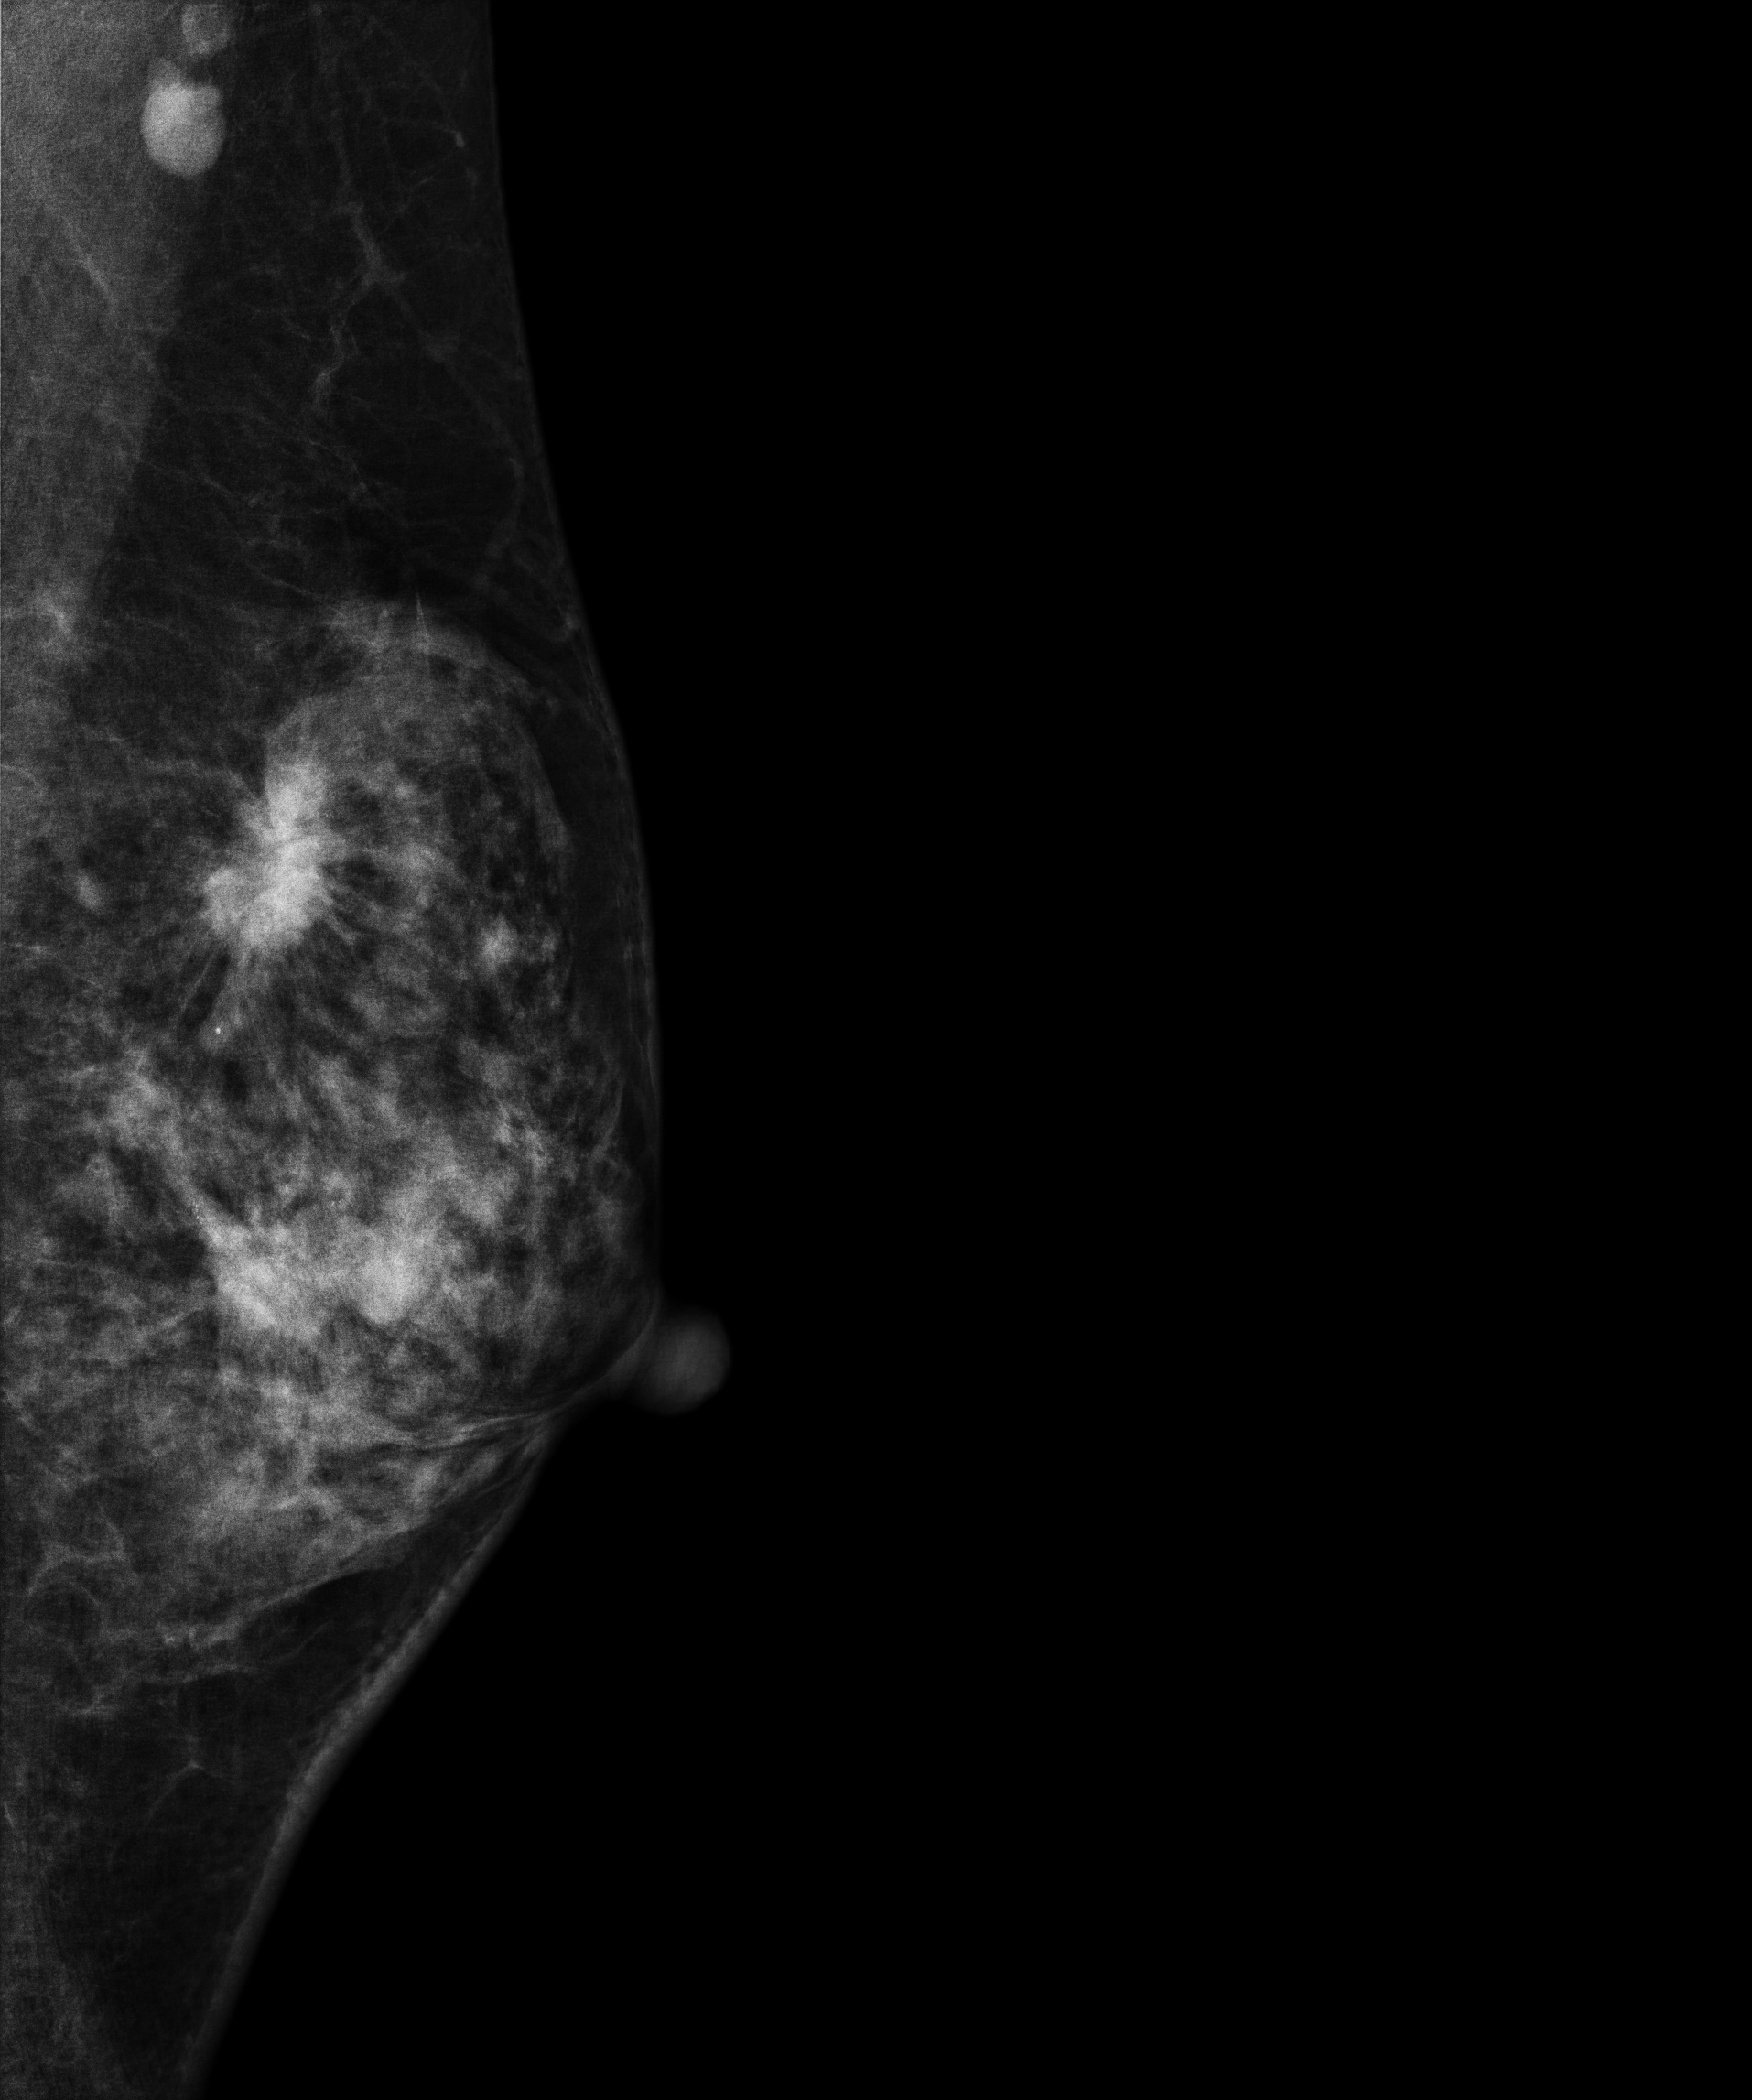
Left-breast mammogram, medio-lateral oblique. 33 y/o patient.
This breast has a mass, biopsy-confirmed malignant.